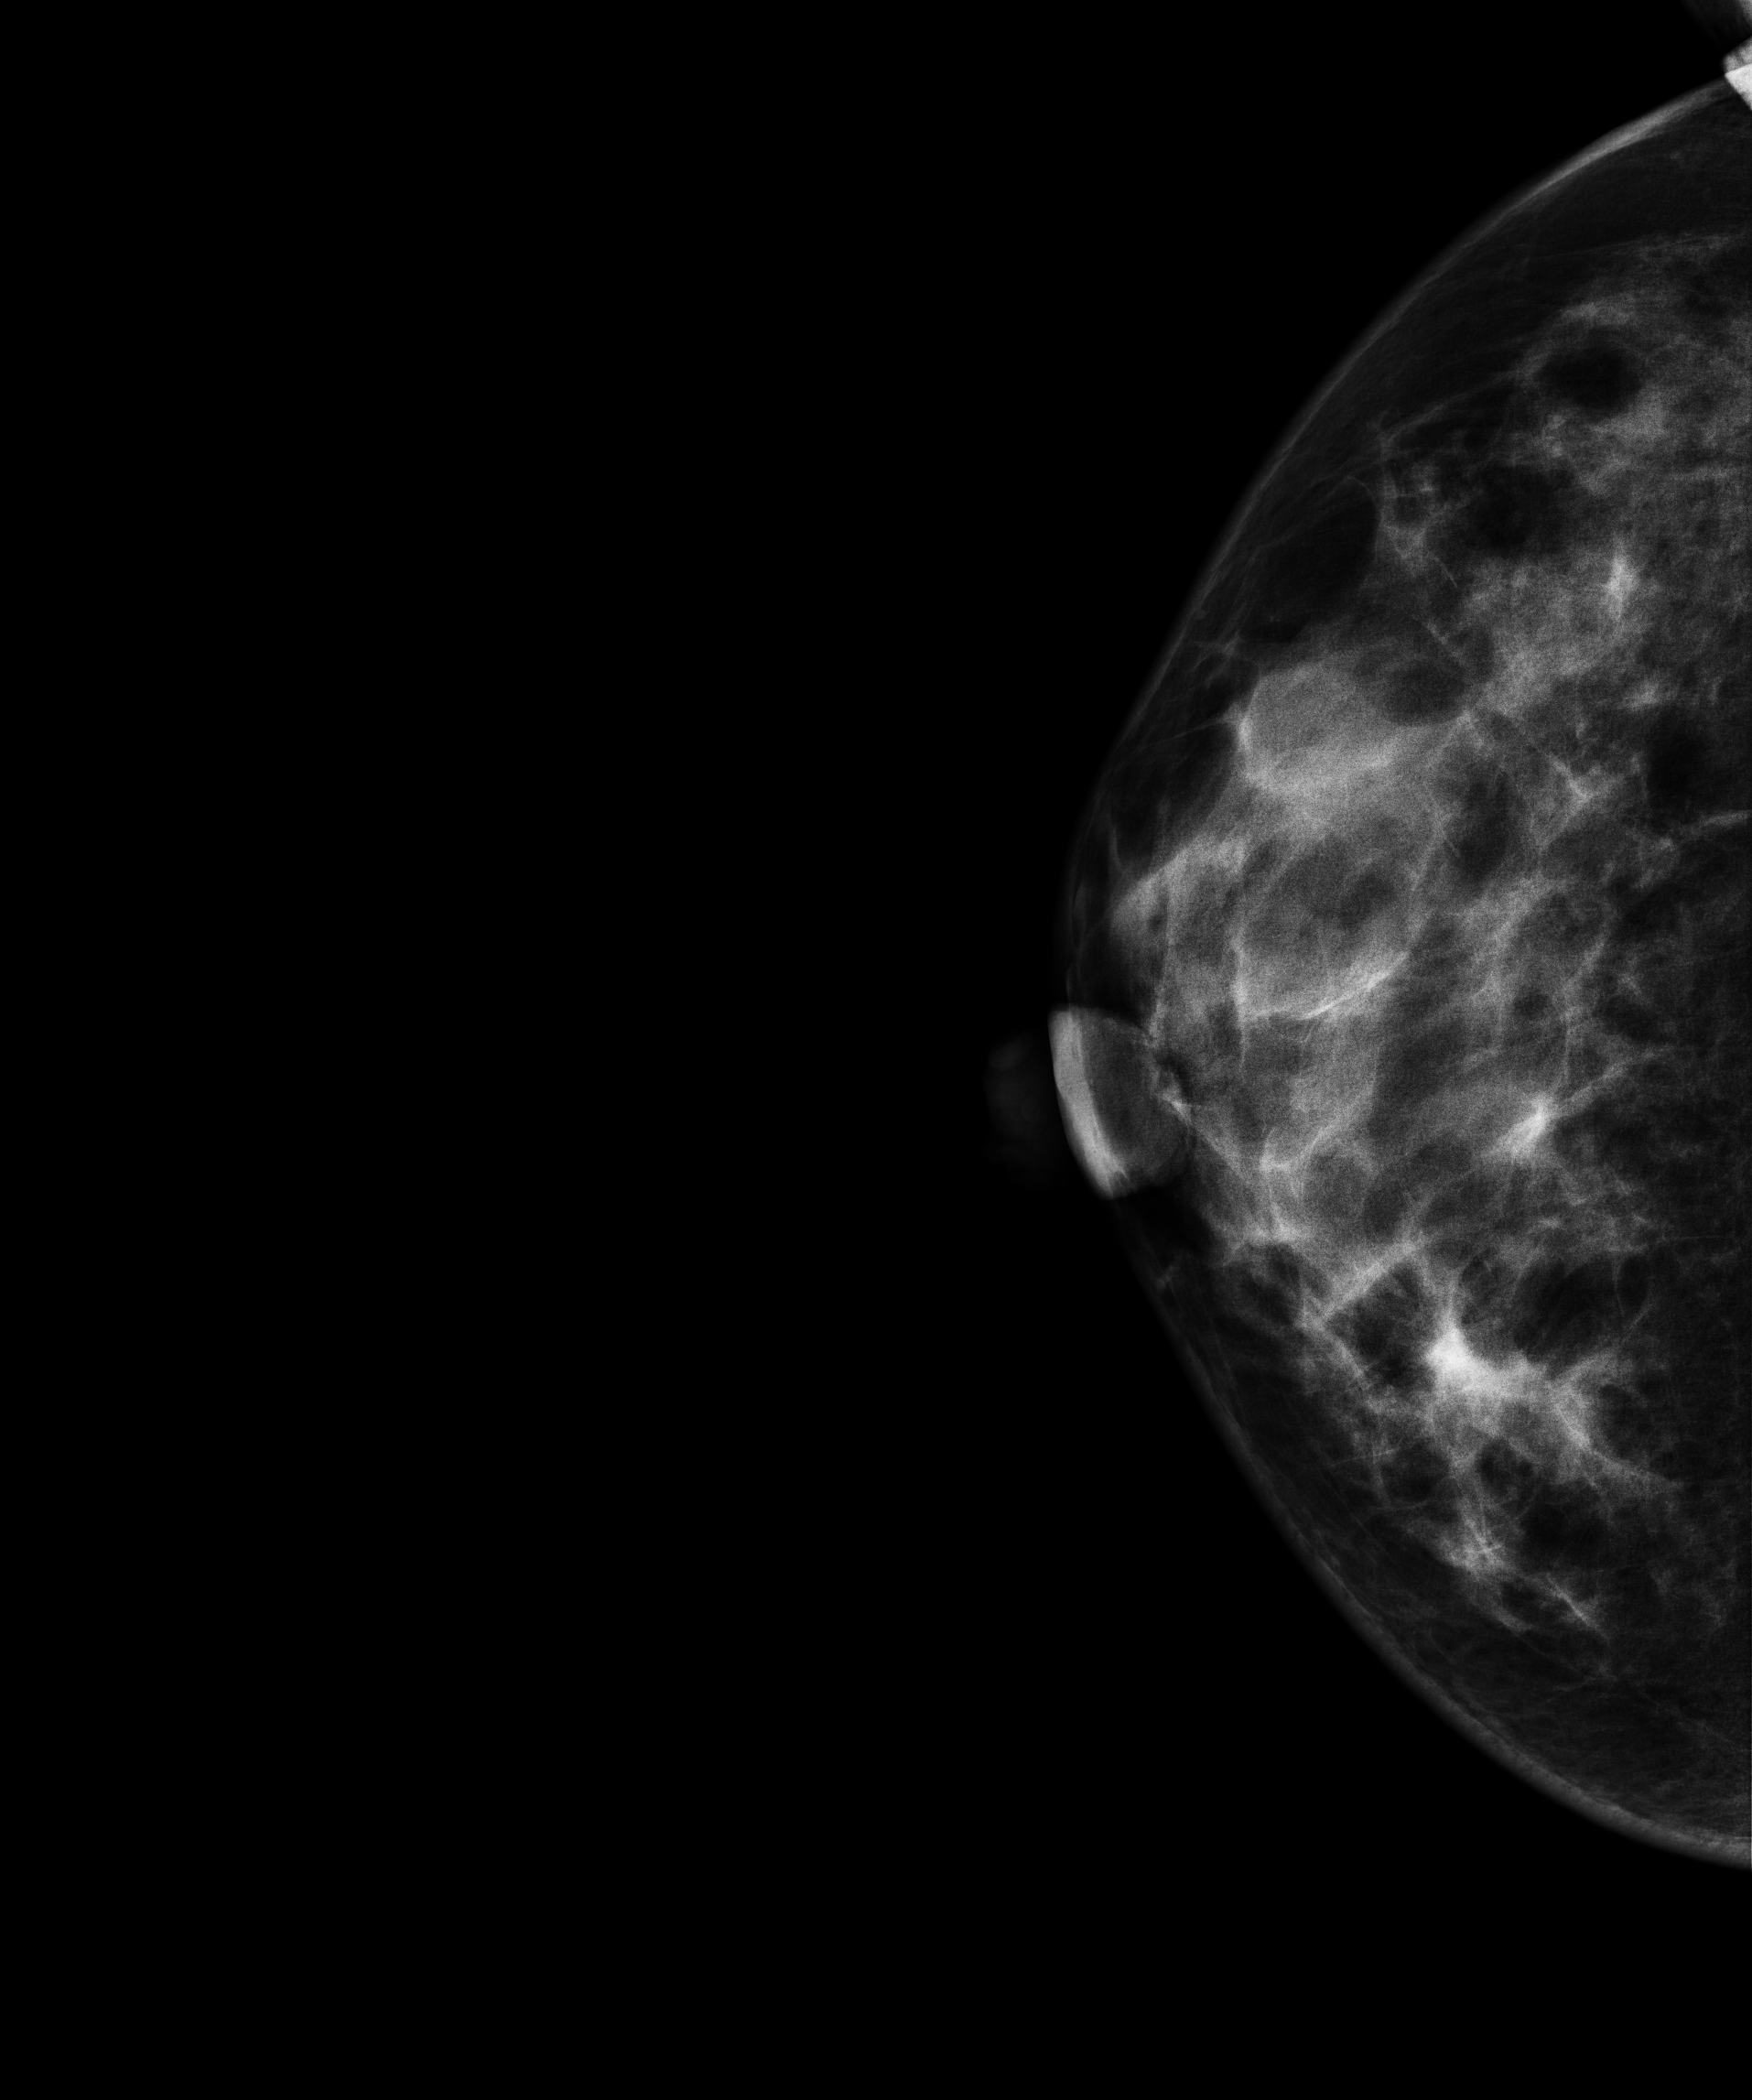
Cranio-caudal mammogram of the right breast. 40-year-old patient.
This breast has a mass, histologically confirmed malignant.